Mammogram — left MLO. Patient age 49.
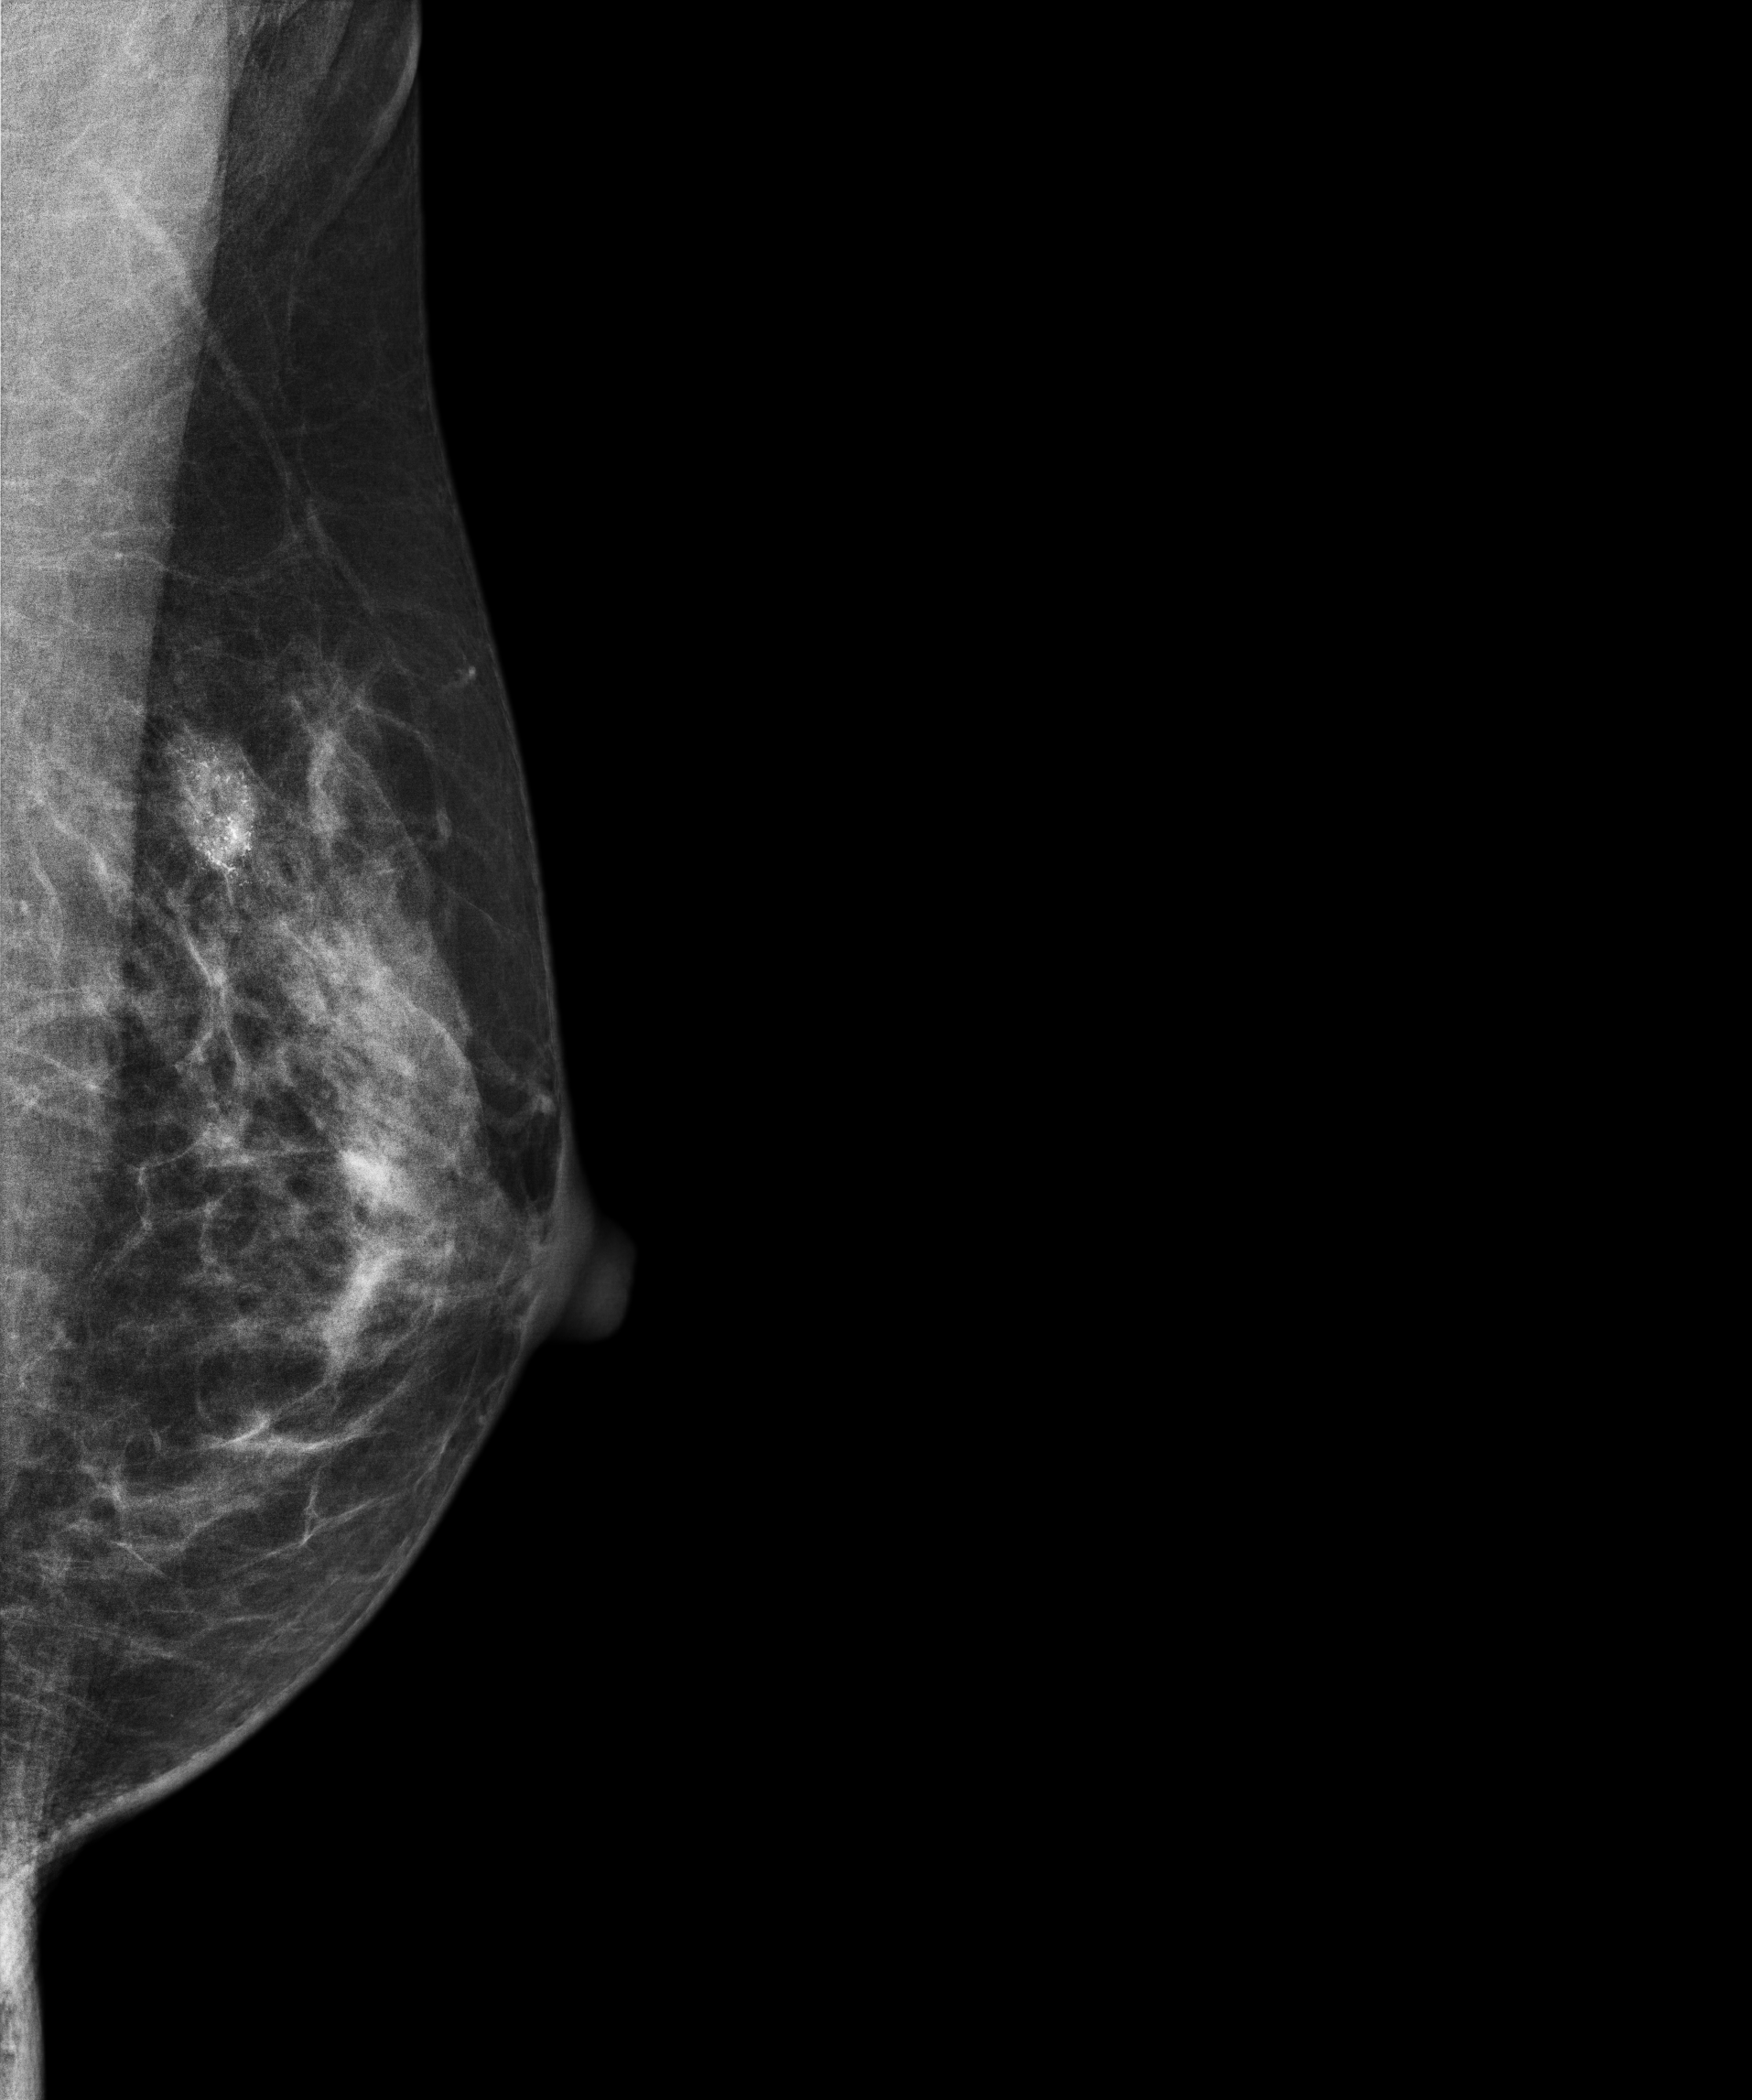
This breast has a mass and calcifications, pathology-confirmed malignant.